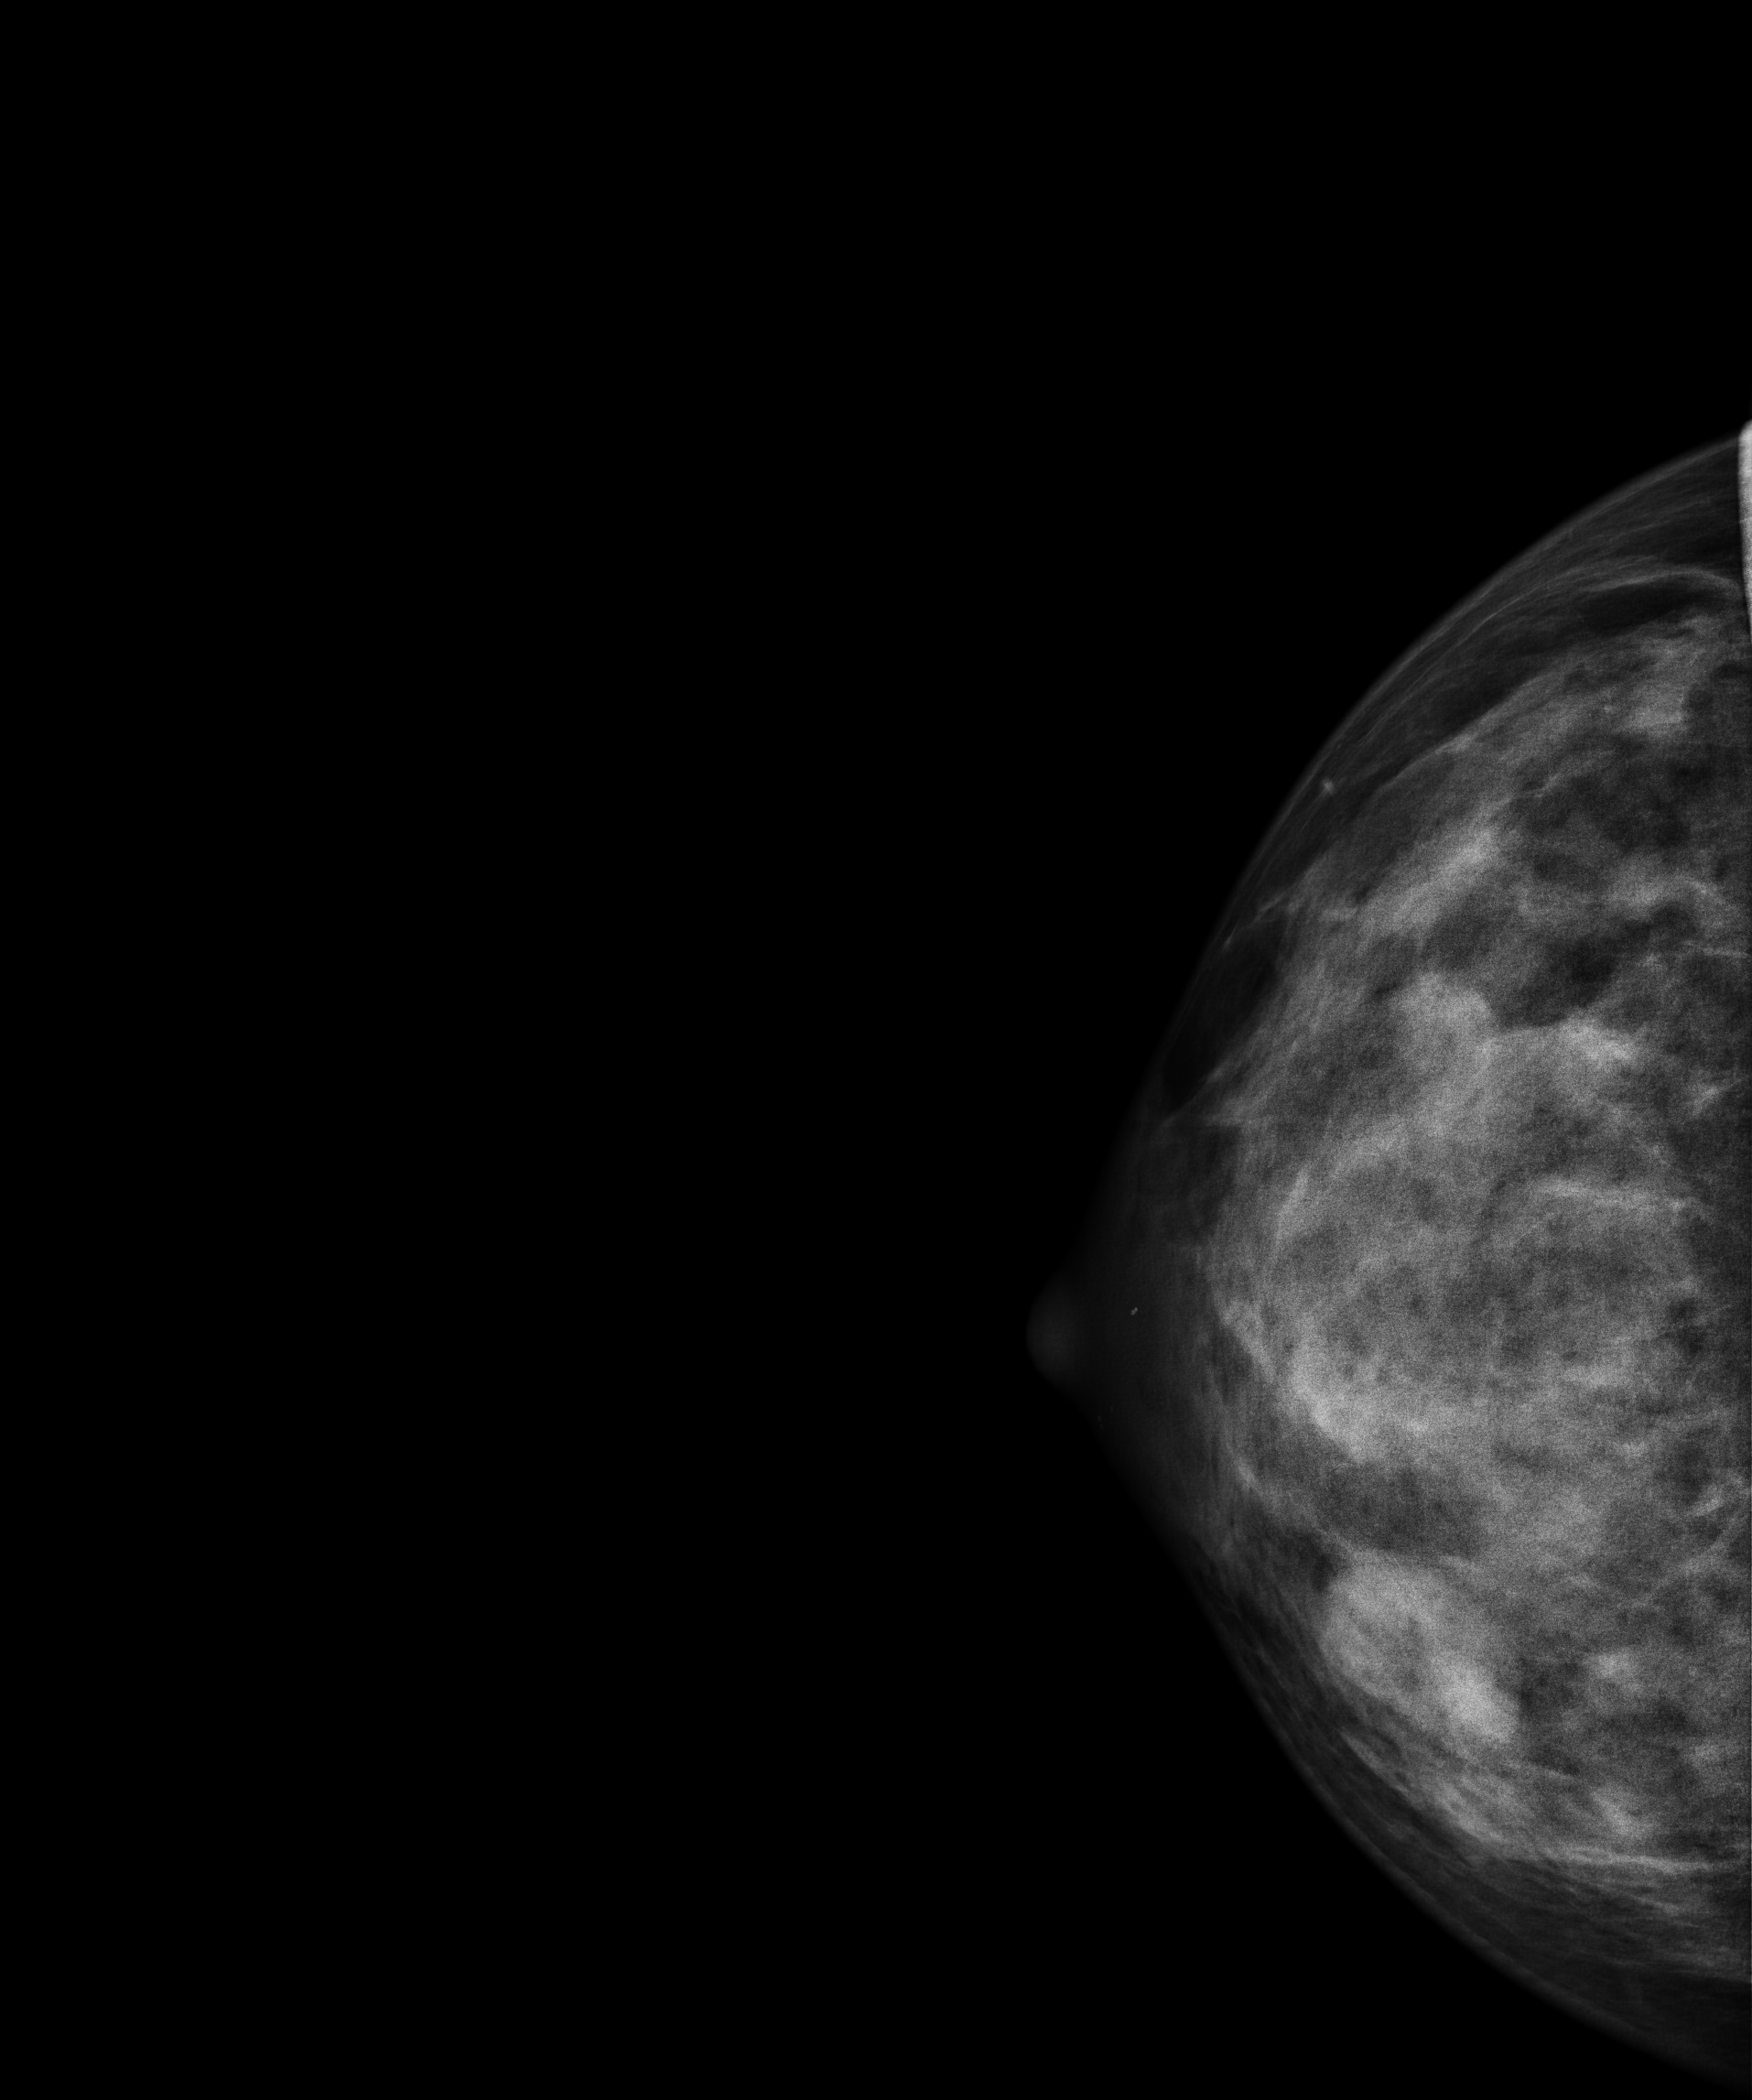
Digital mammography. Right breast, cranio-caudal projection. 29-year-old patient.
This breast has a mass, biopsy-proven benign.